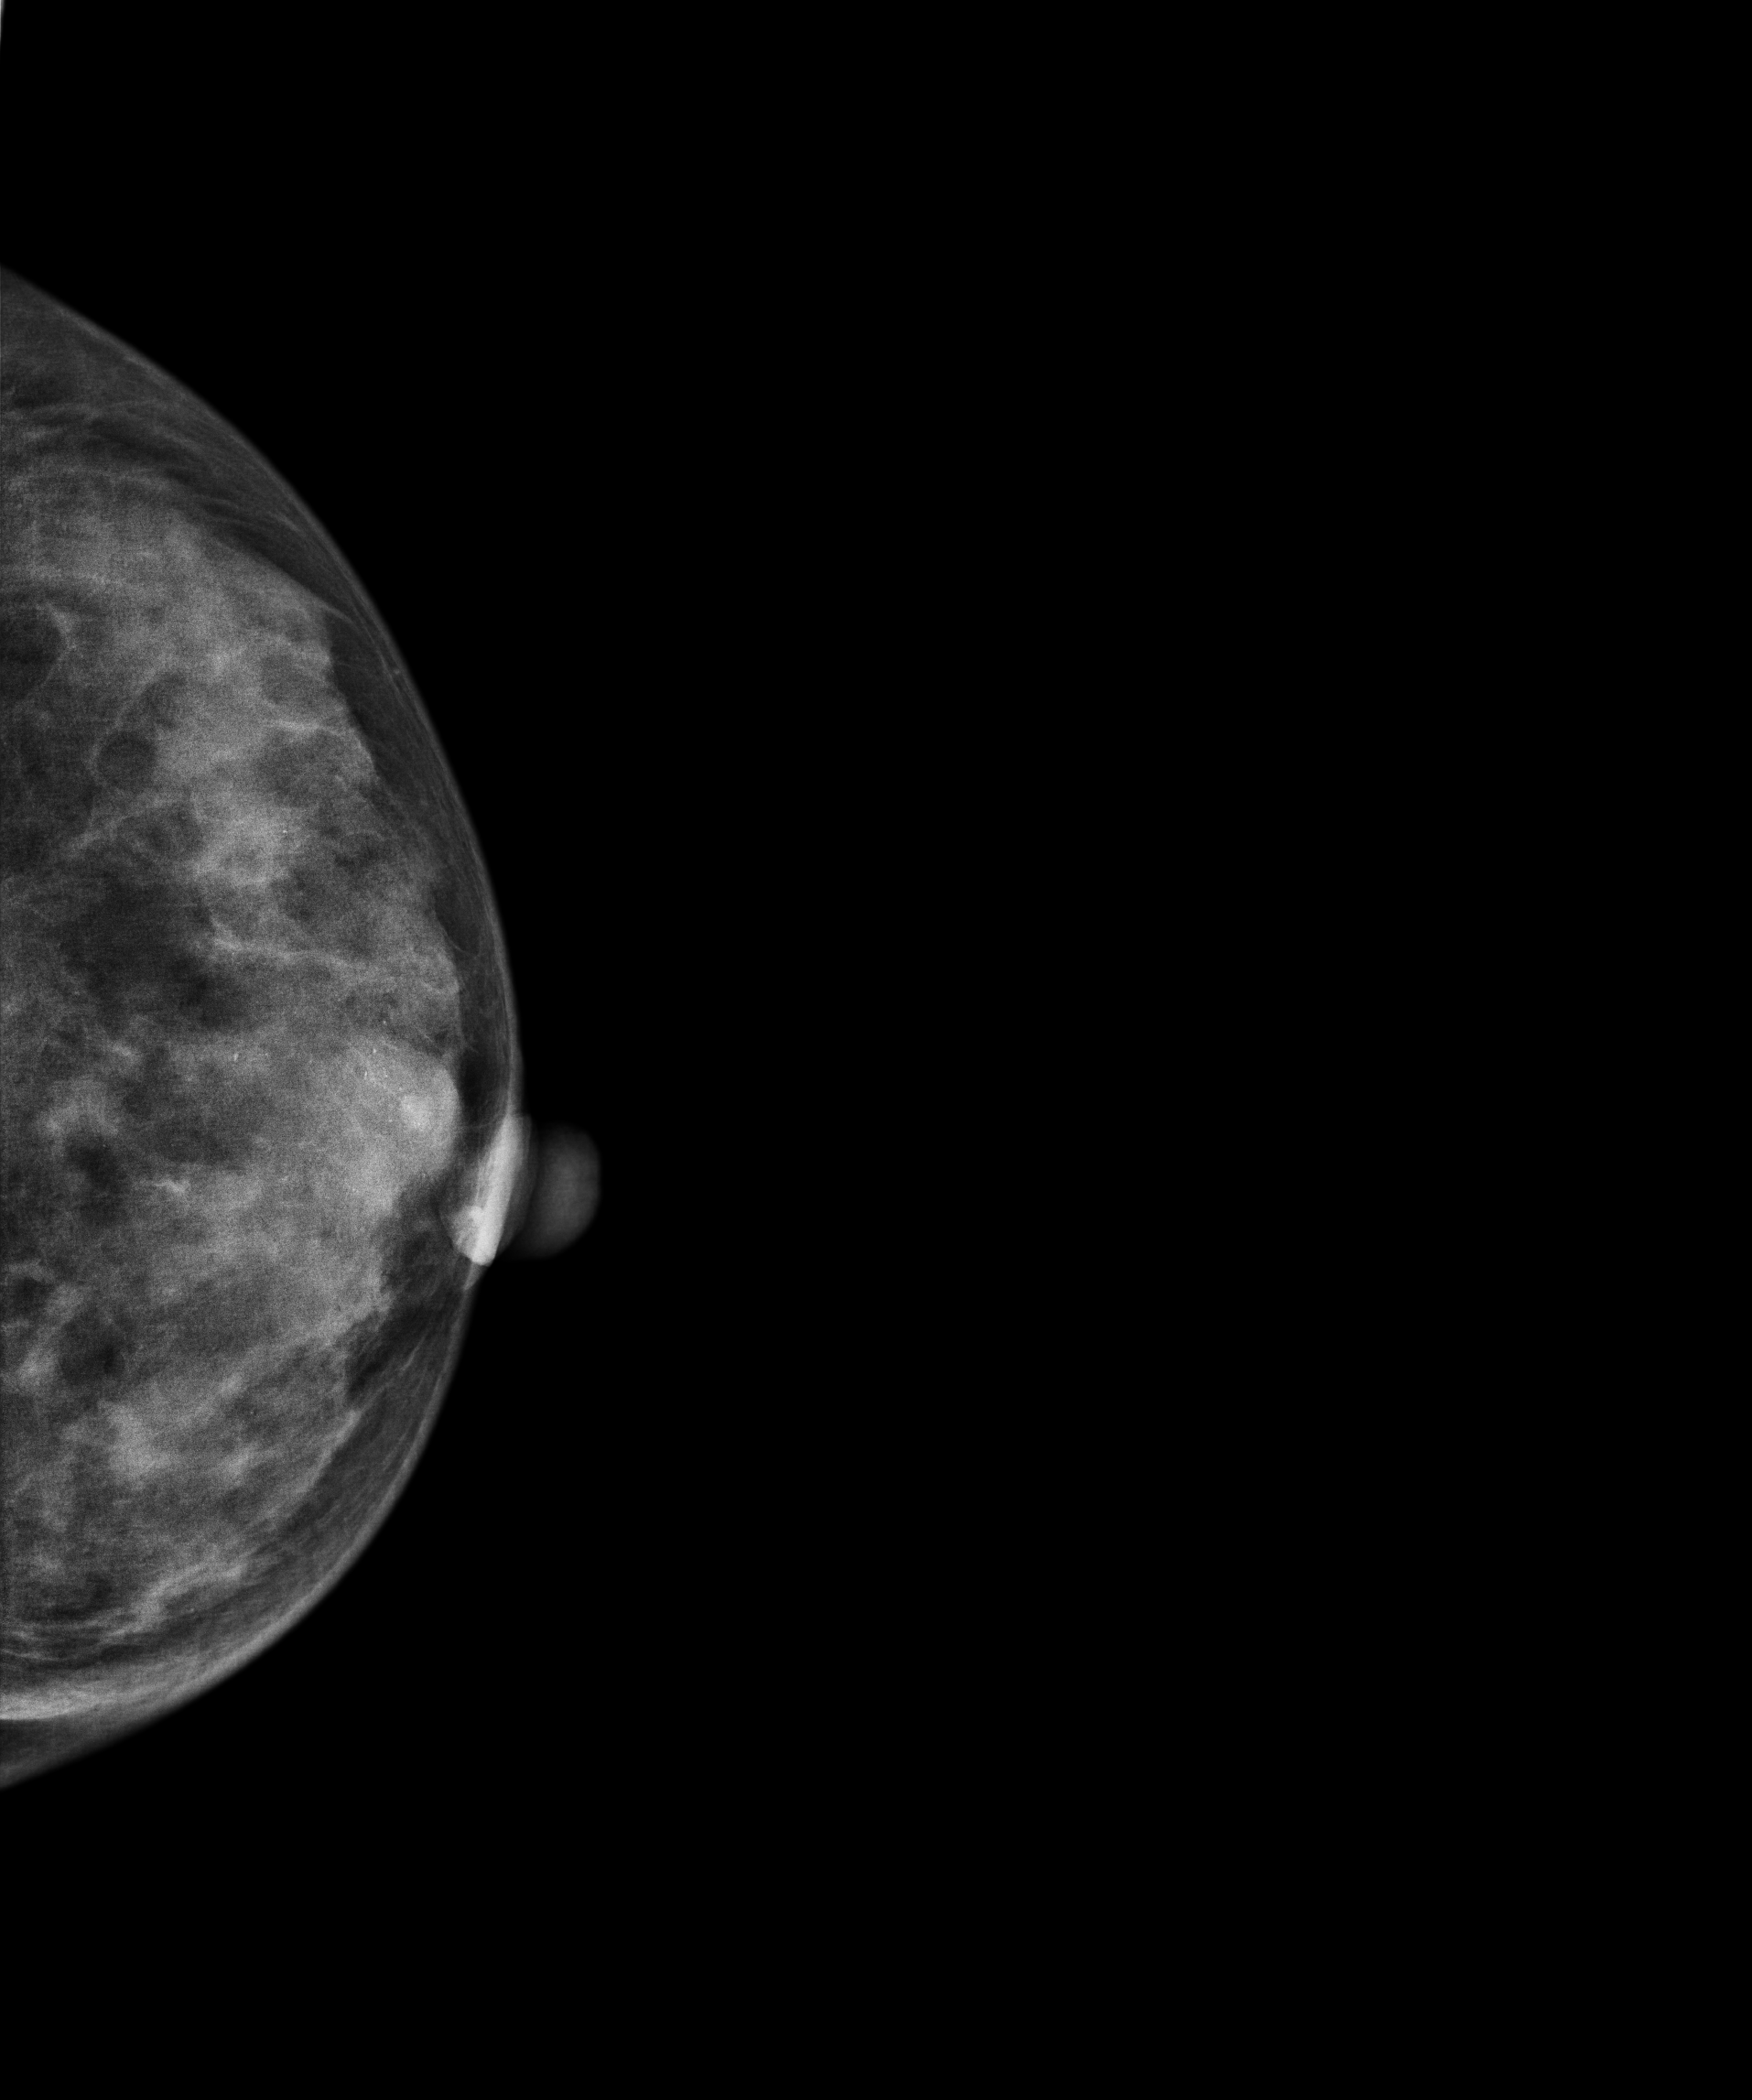
Mammogram, left breast, CC view. Patient age 33.
Contralateral breast — no documented abnormality on this side.